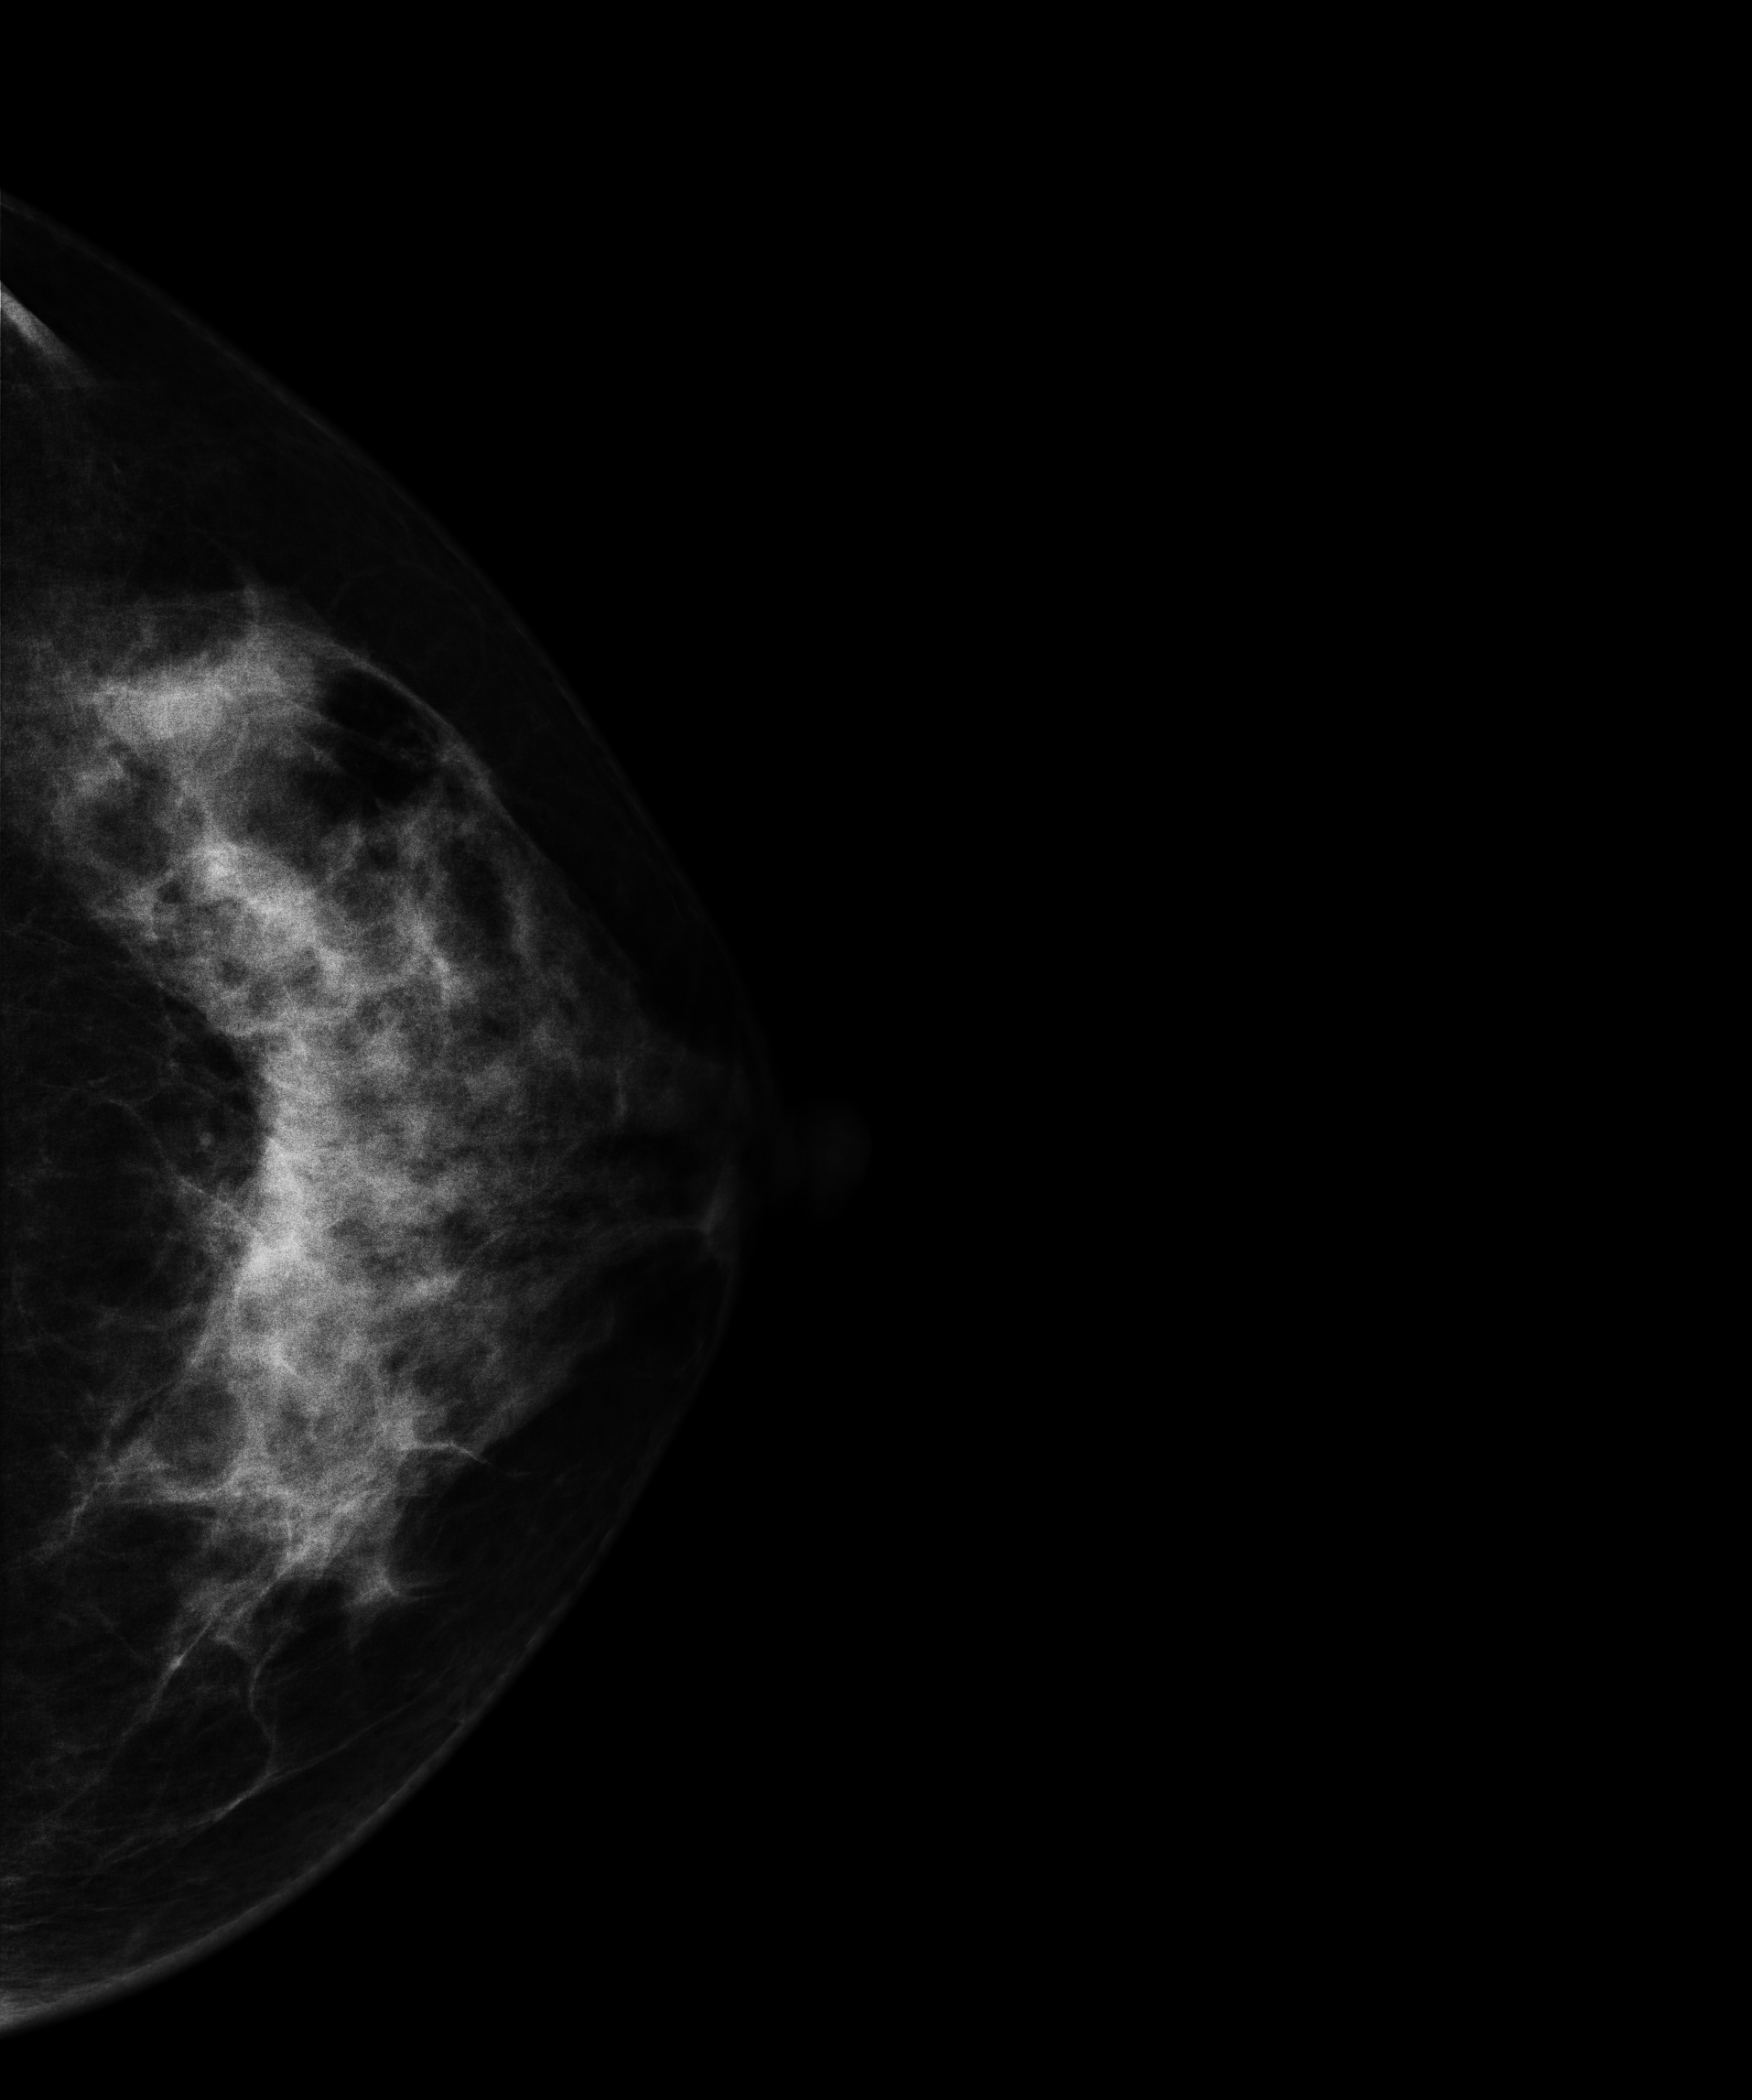
Digital mammography. Left breast, cranio-caudal projection. 48 y/o patient.
Contralateral breast — no documented abnormality on this side.